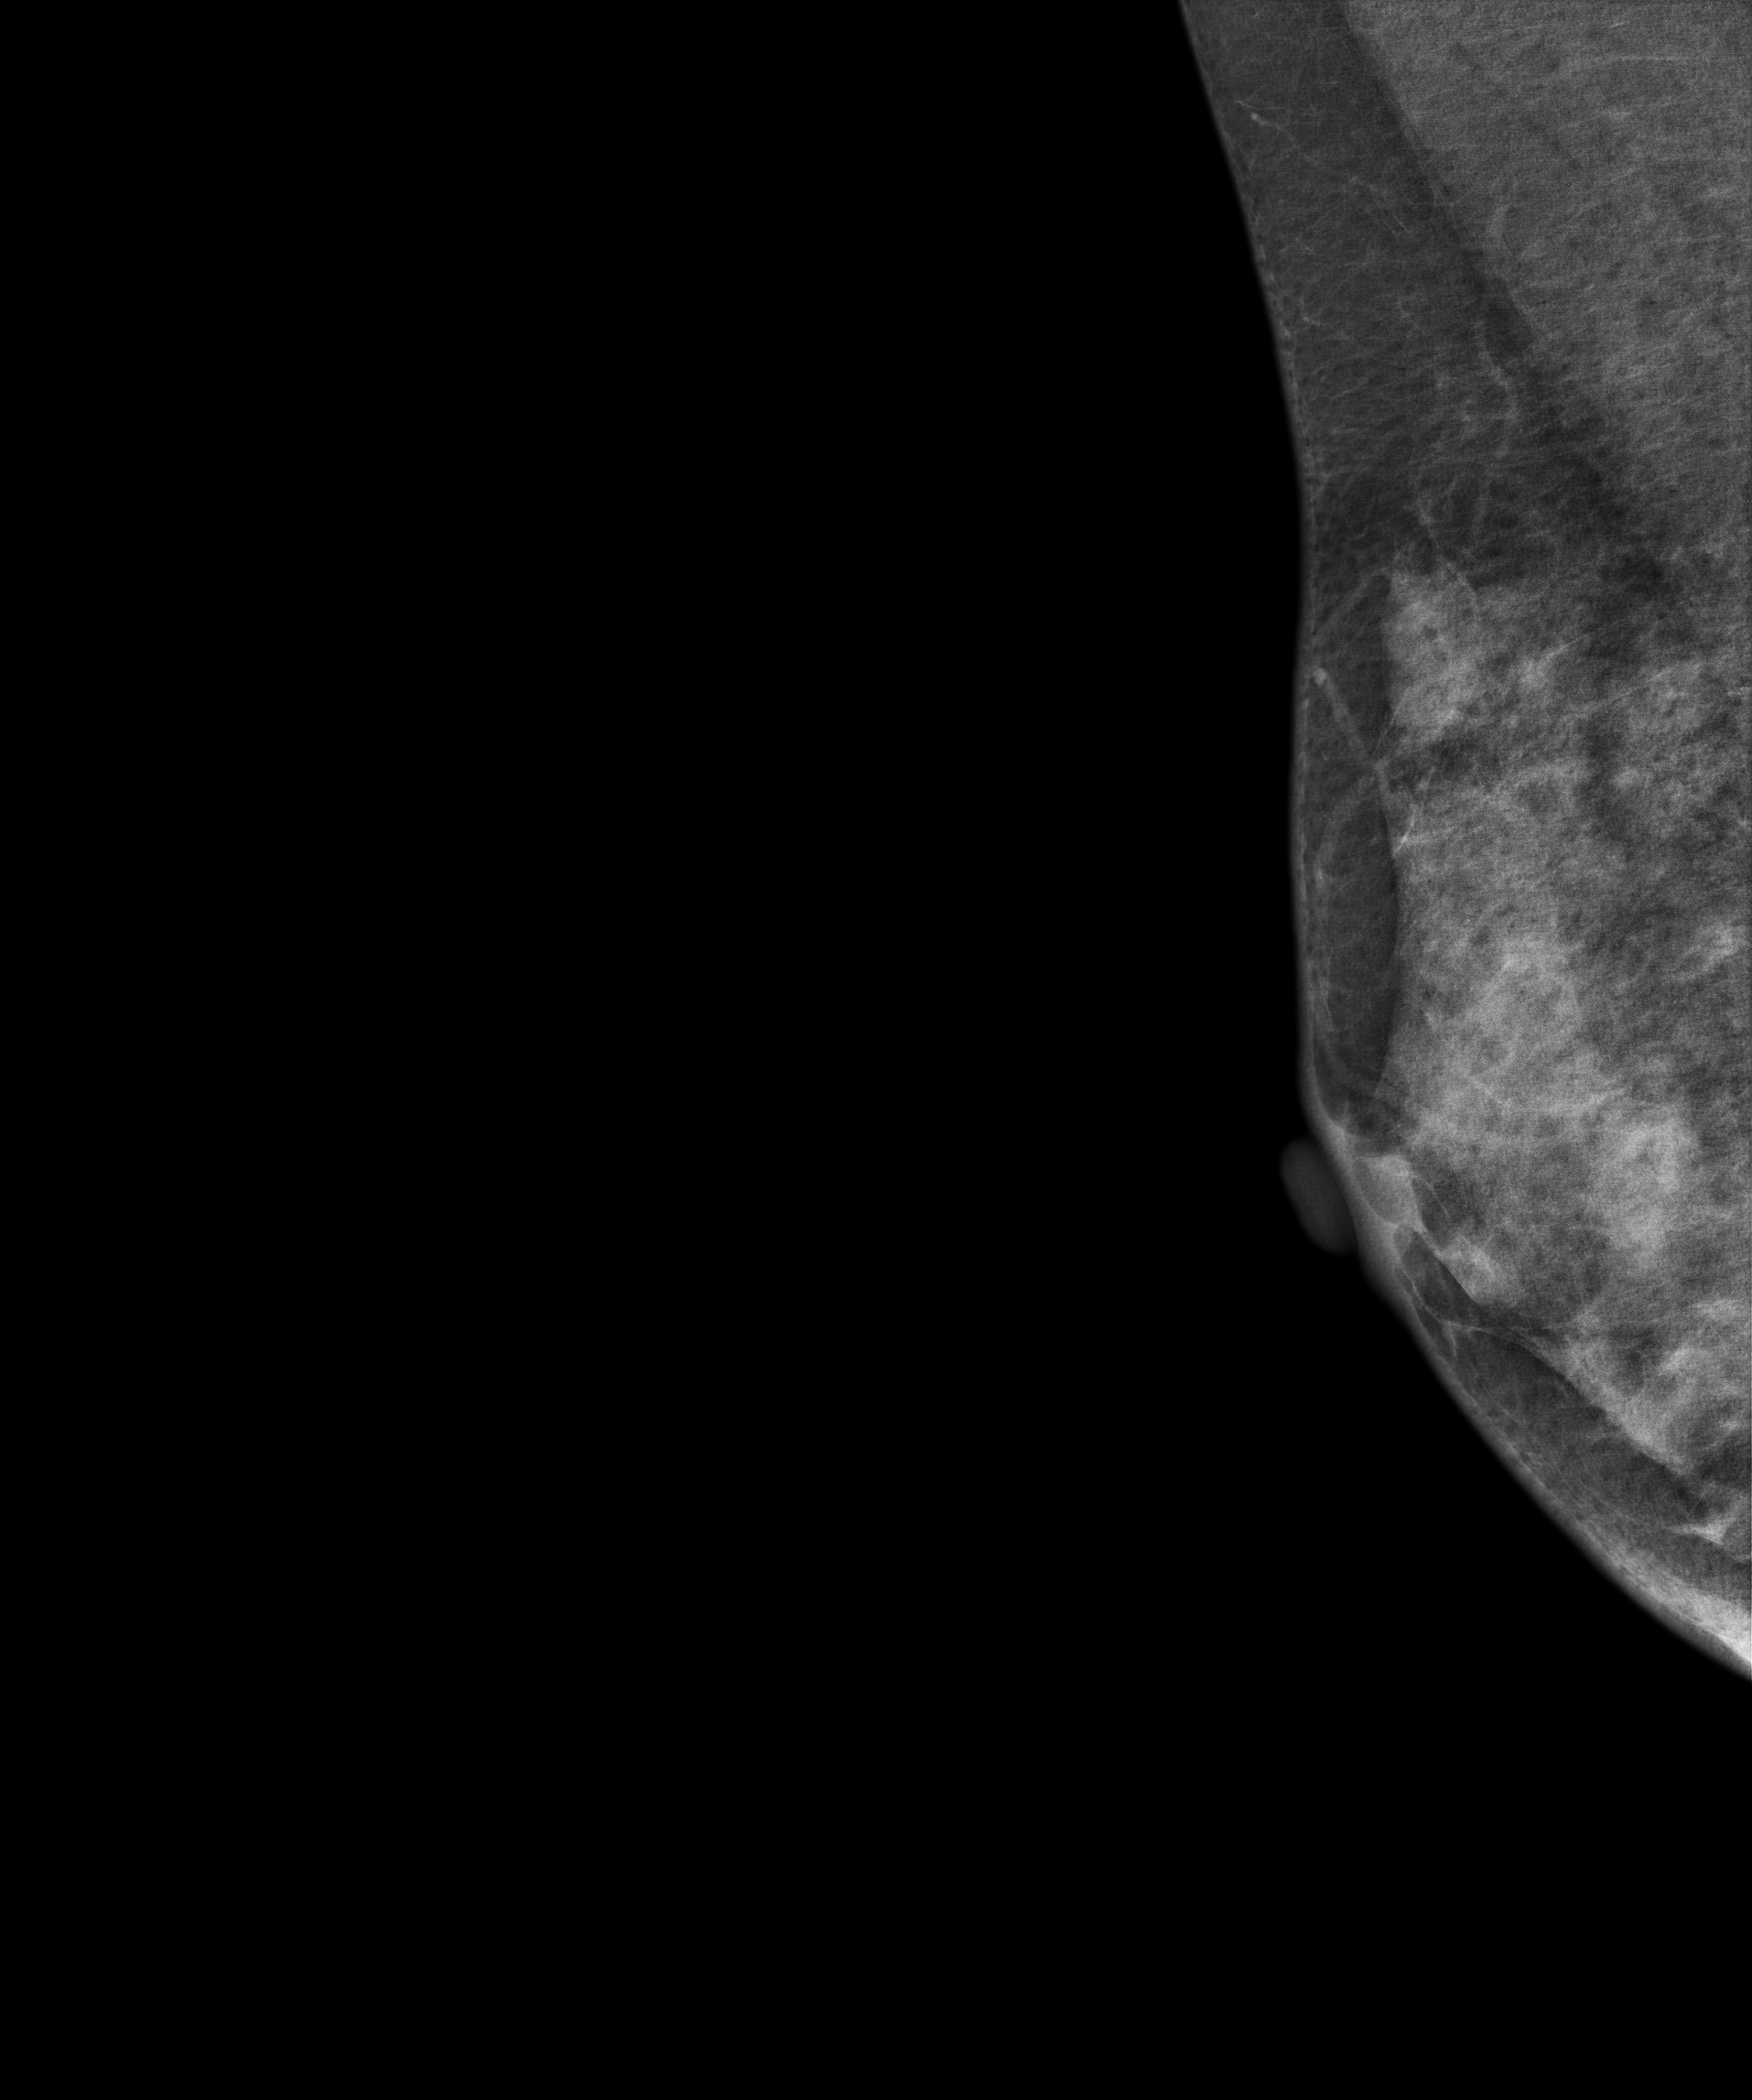
Mammogram, right breast, medio-lateral oblique view. 44 y/o patient.
Contralateral breast — no documented abnormality on this side.